CC mammogram of the right breast. 47 y/o patient.
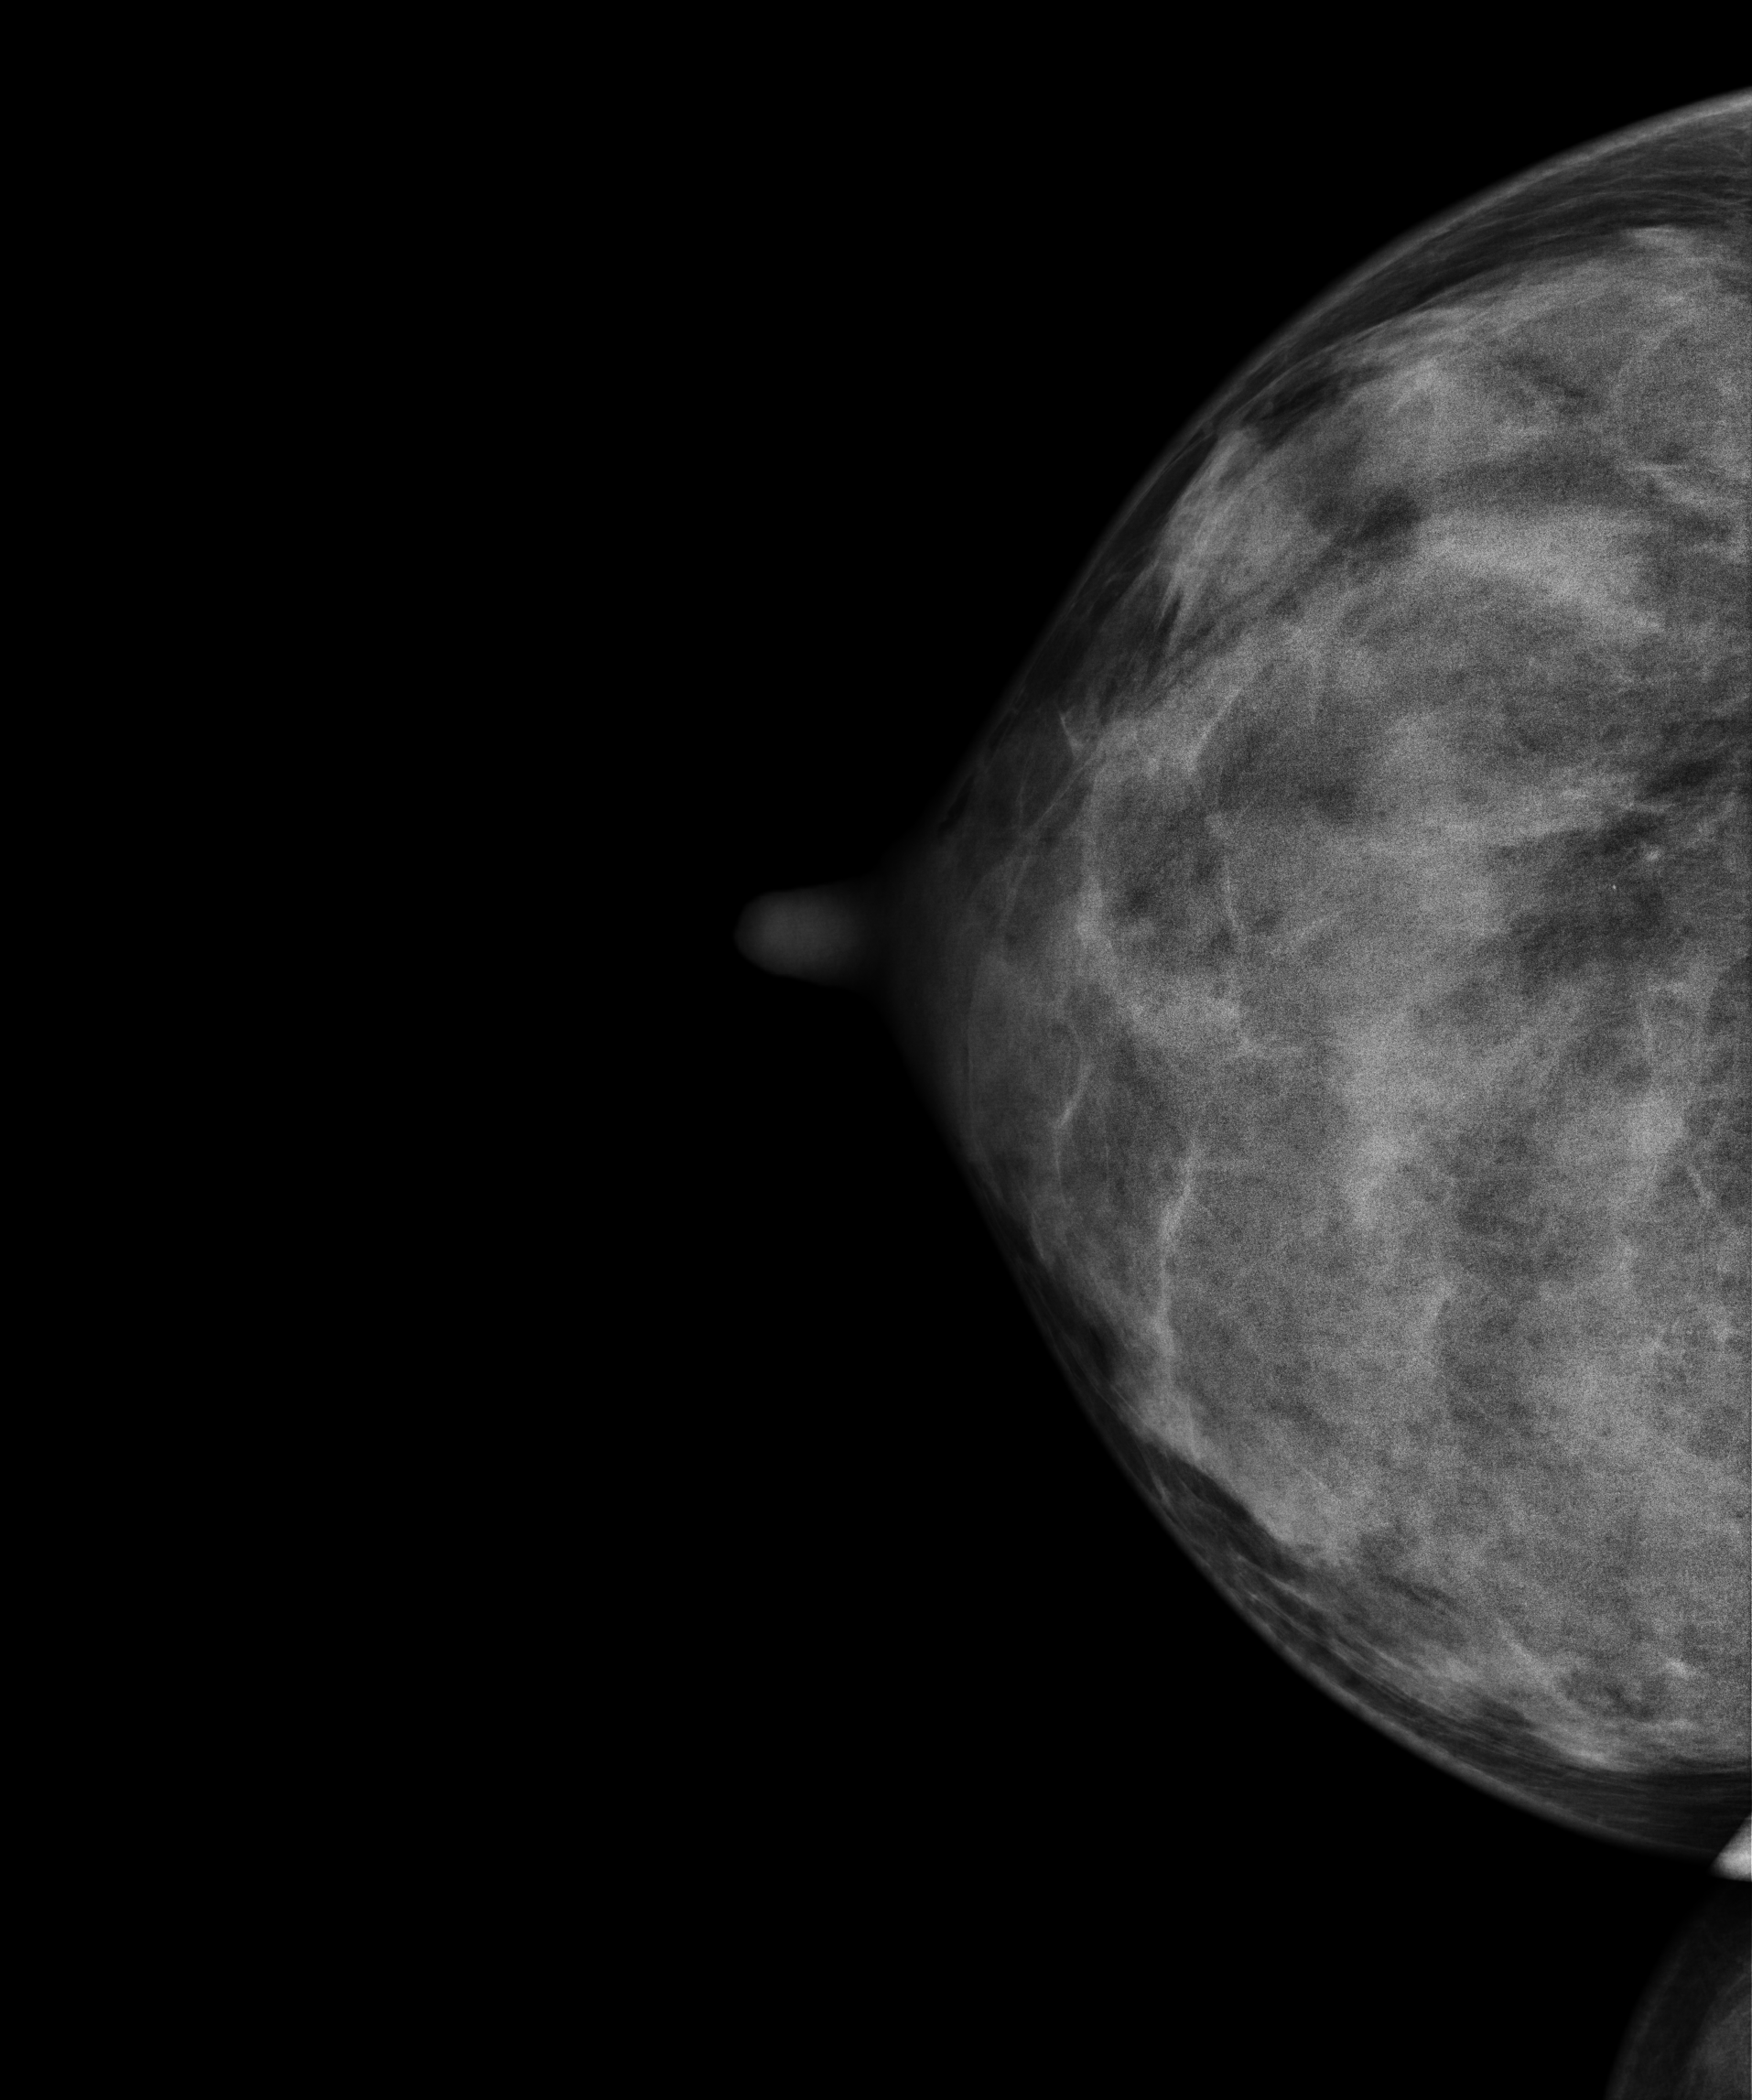
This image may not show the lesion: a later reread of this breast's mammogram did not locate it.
This breast has a mass, pathology-confirmed malignant. Molecular subtype: luminal B.